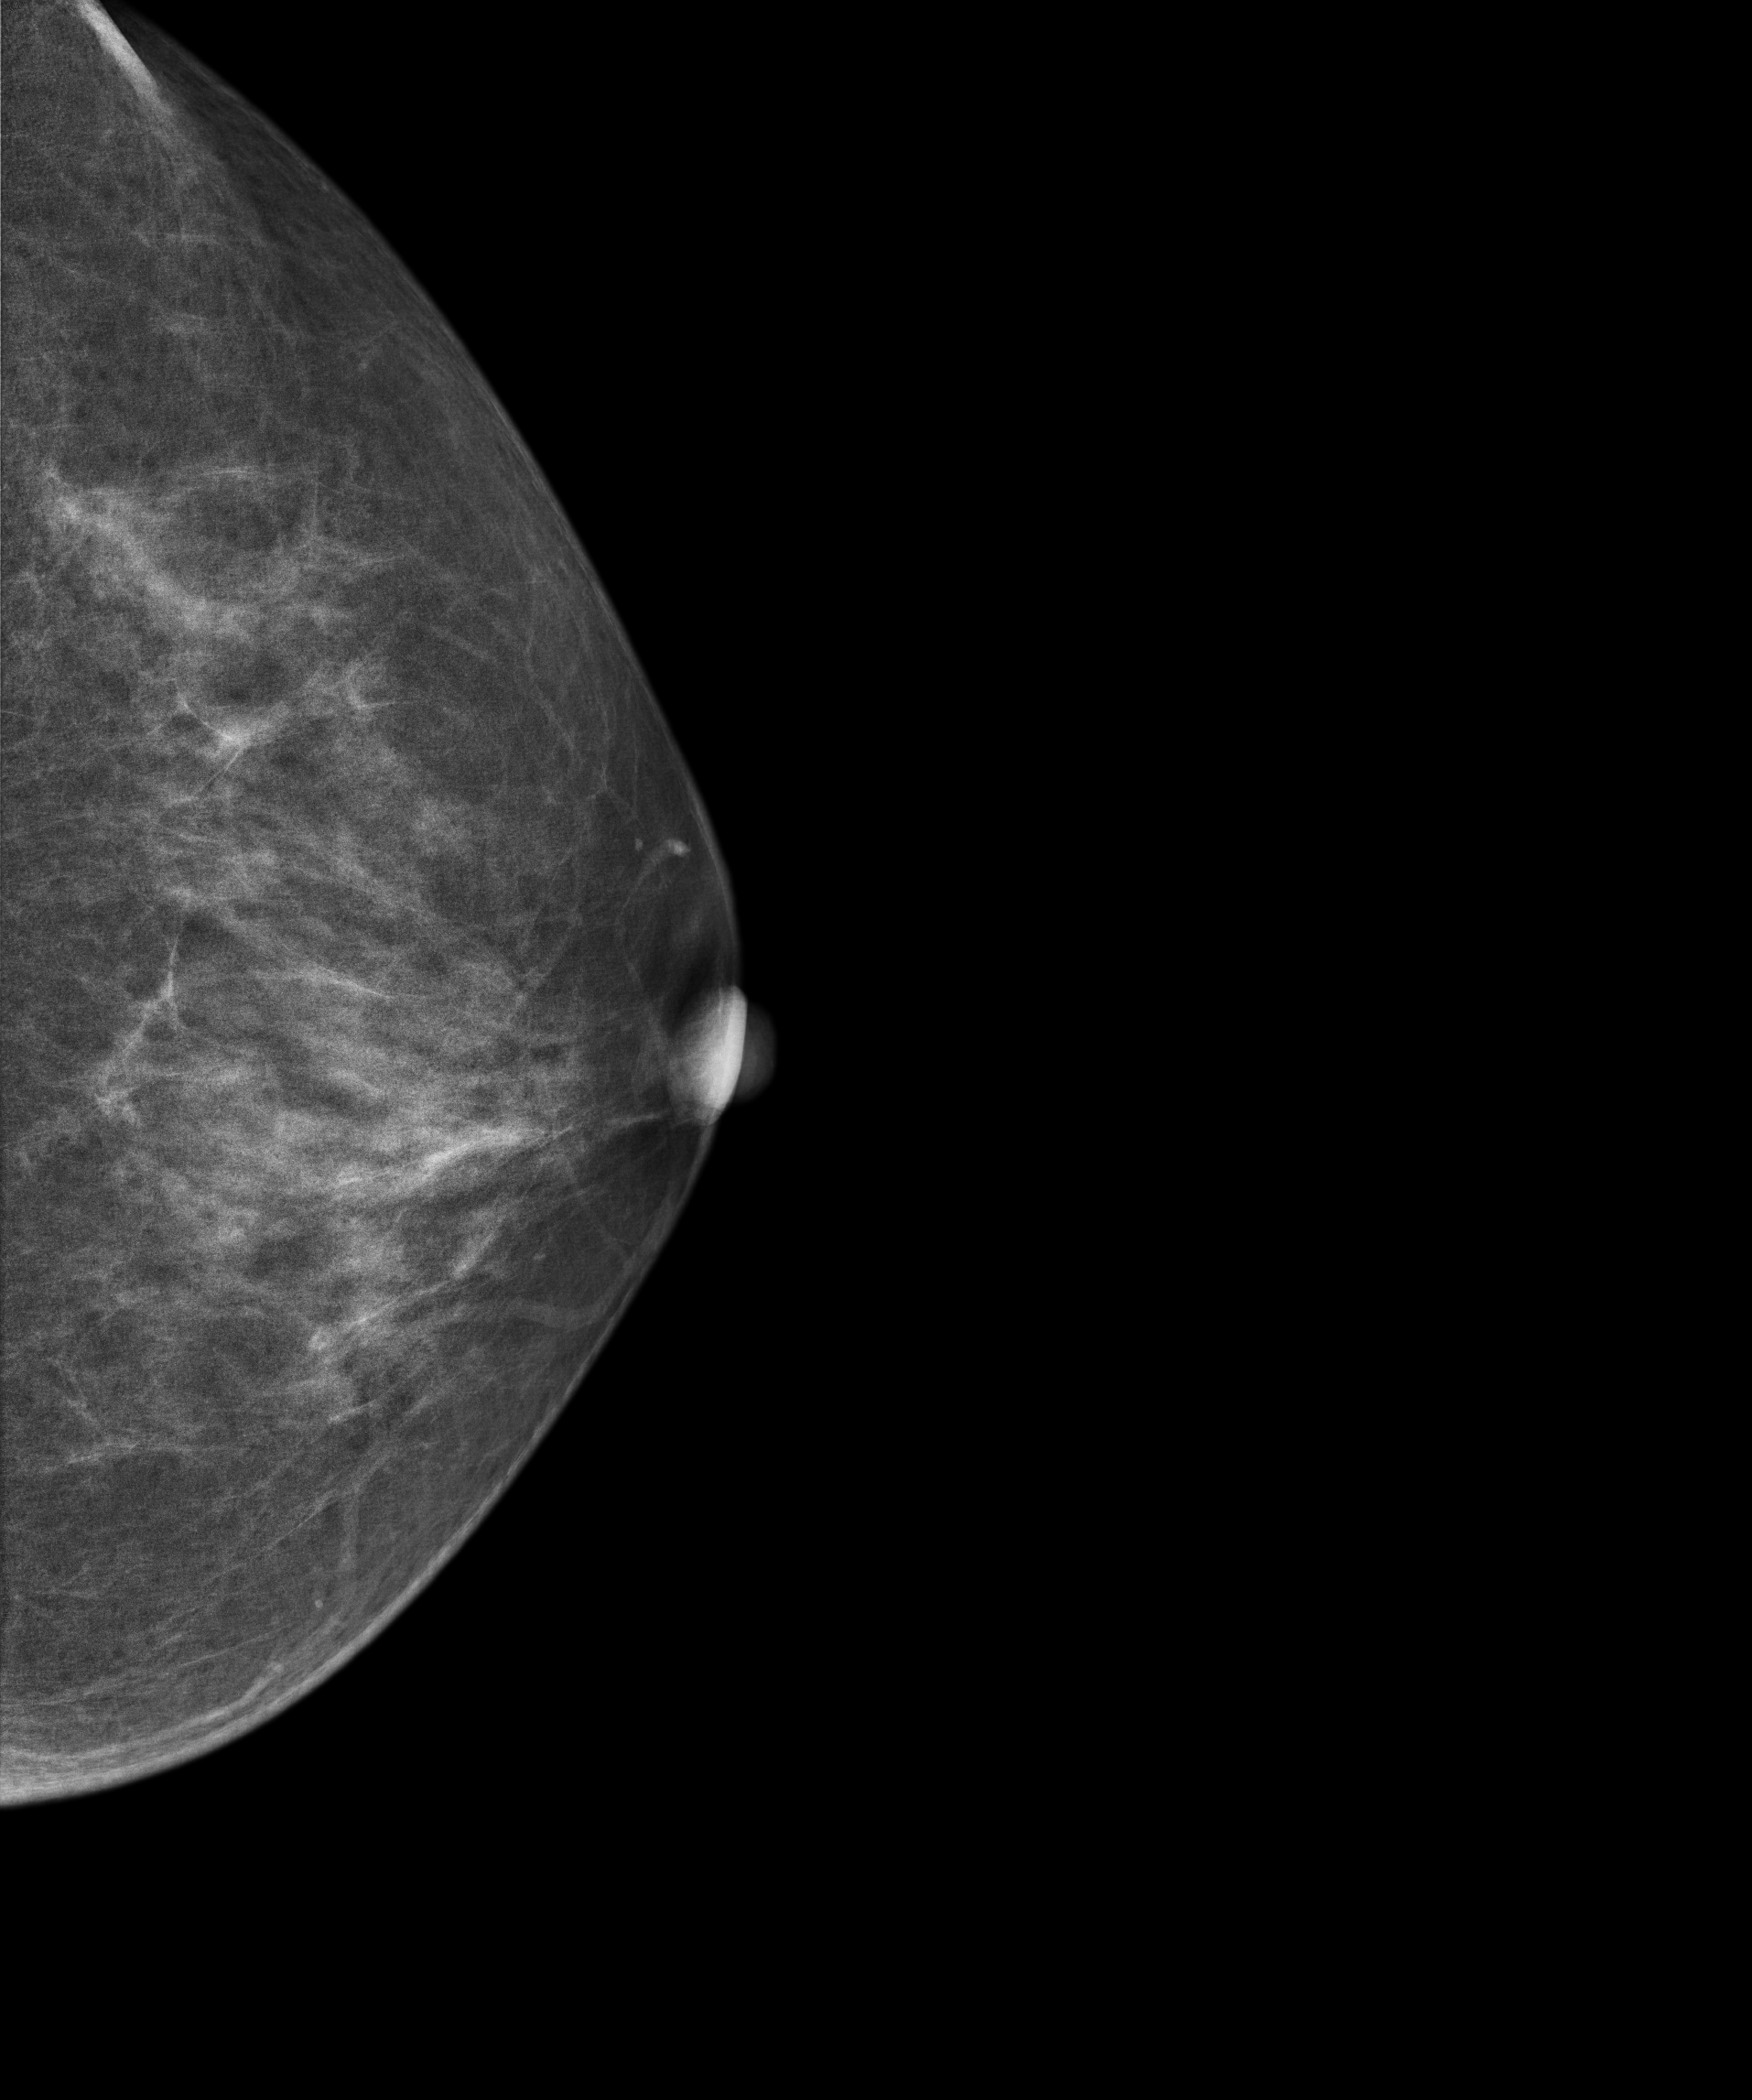
Mammogram — left CC. Patient age 47.
Contralateral breast — no documented abnormality on this side.